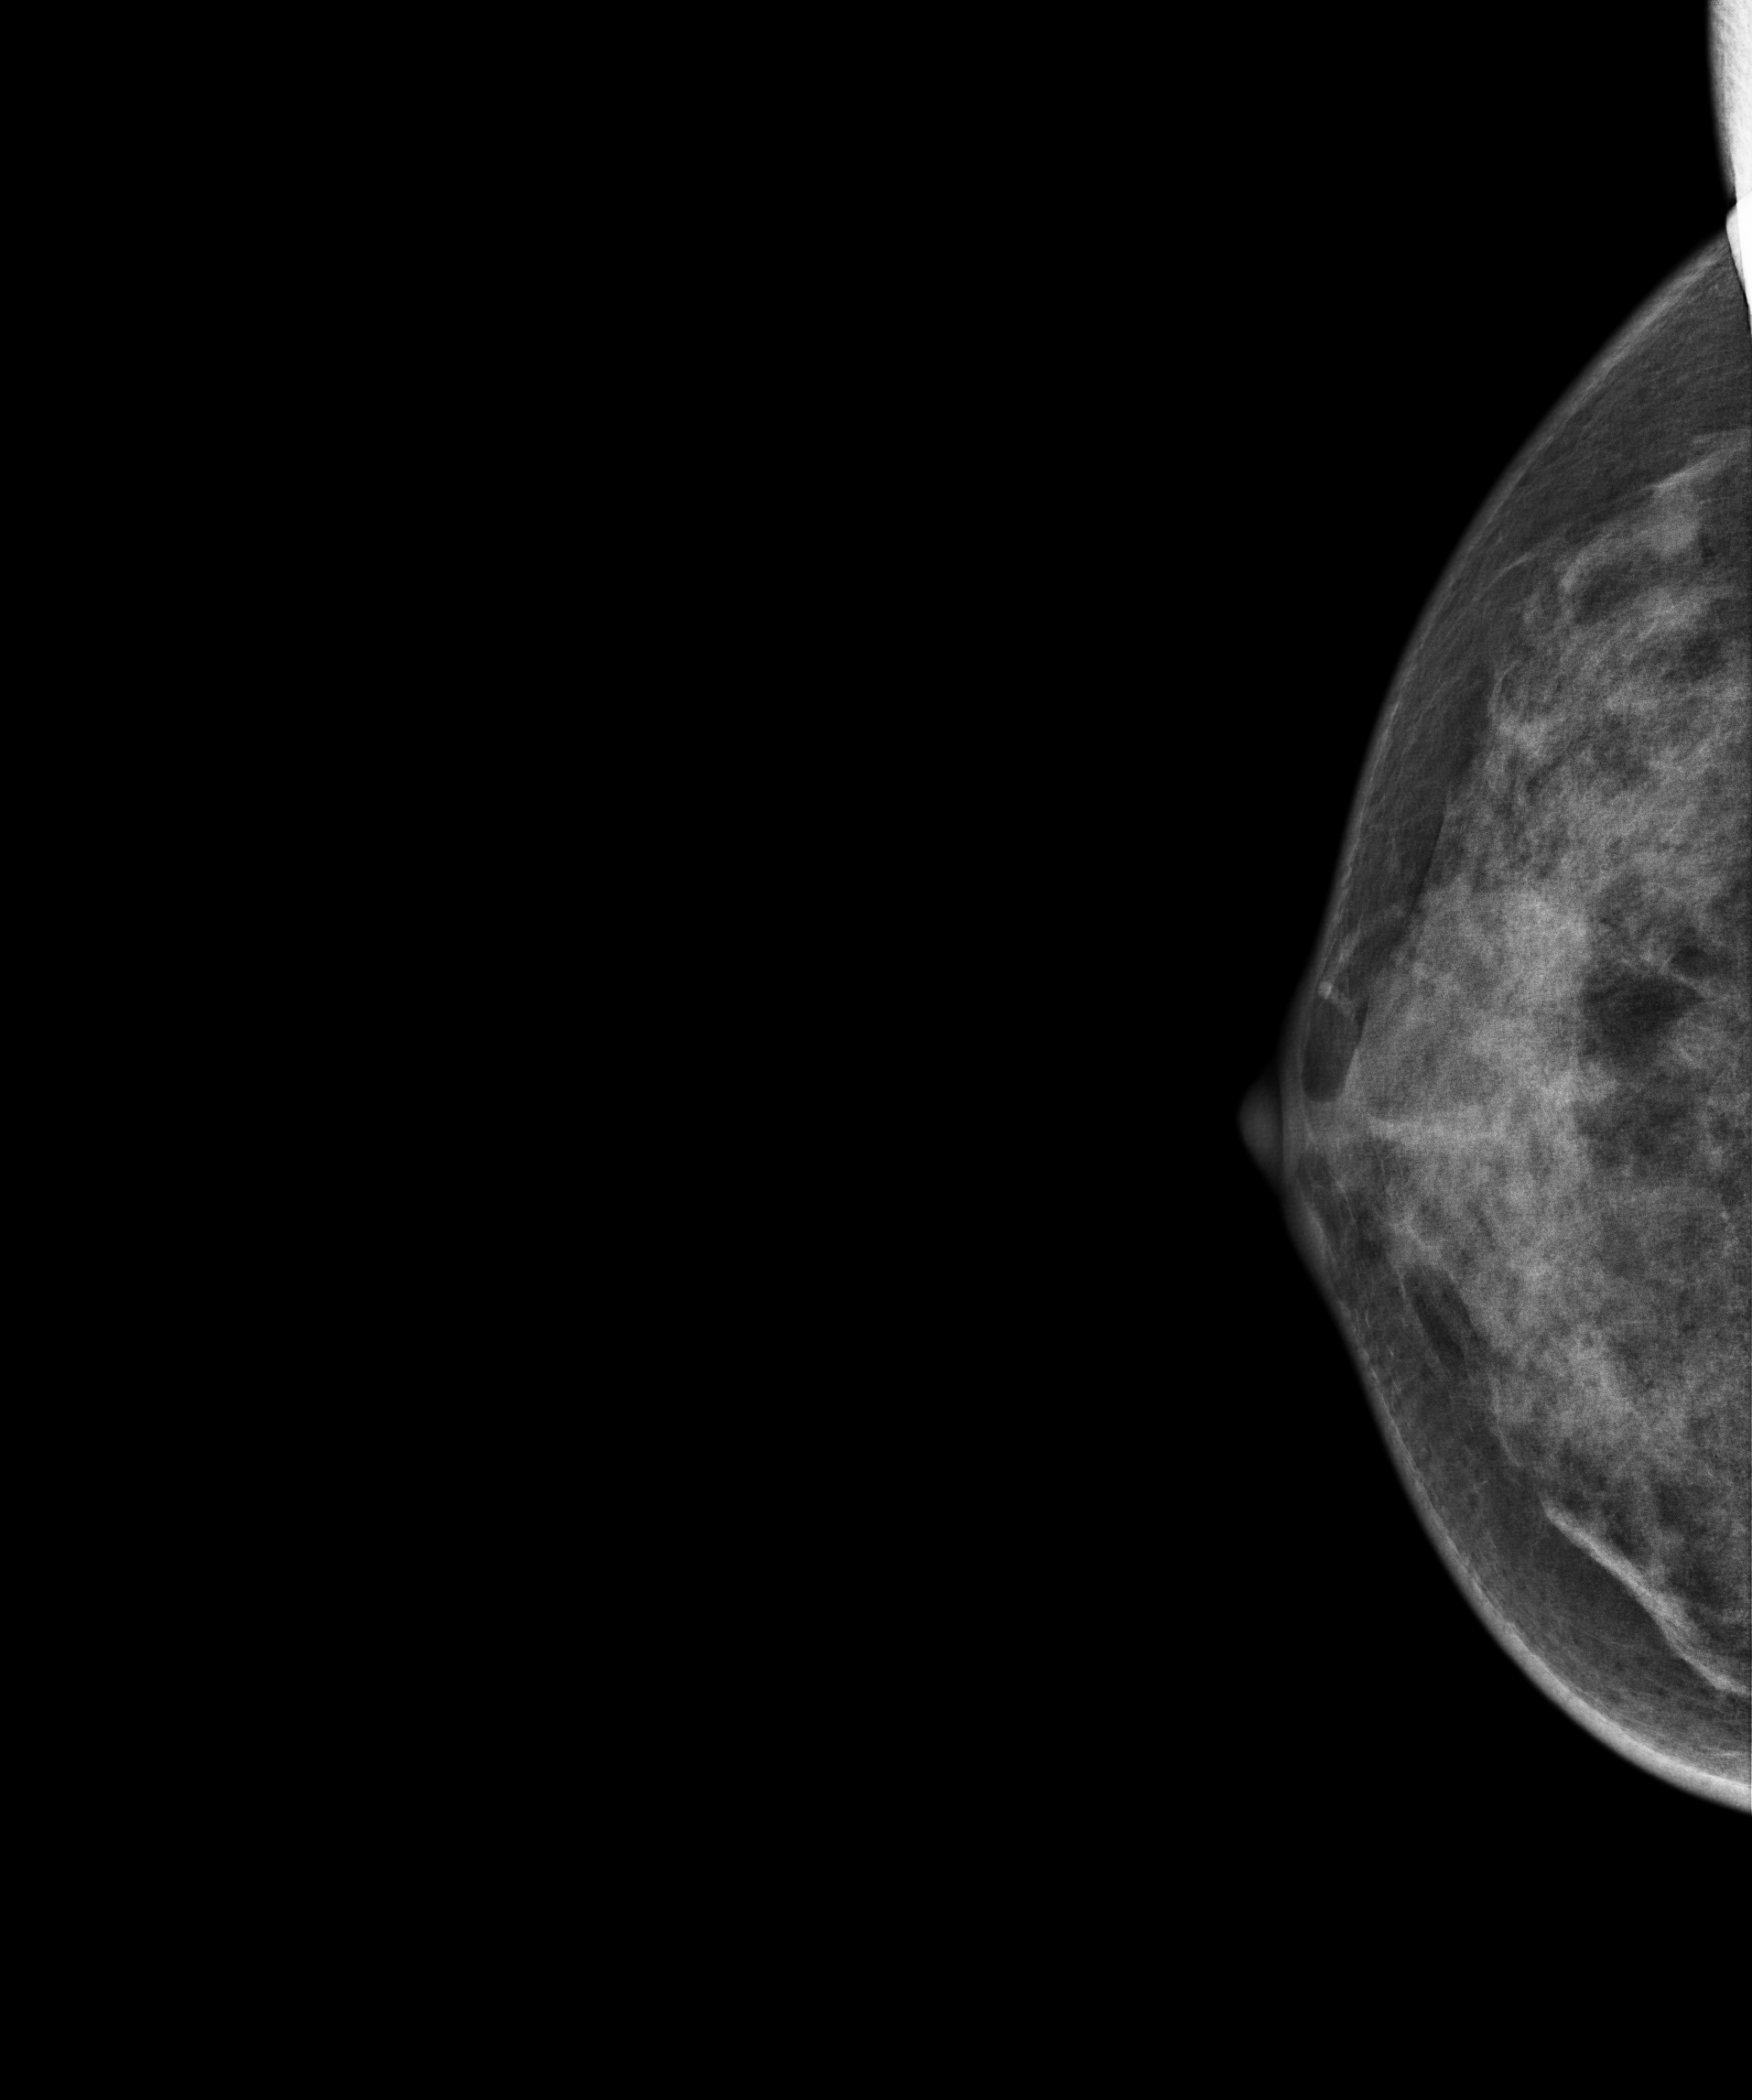
Digital mammography. Right breast, CC projection. Patient age 44.
Contralateral breast — no documented abnormality on this side.